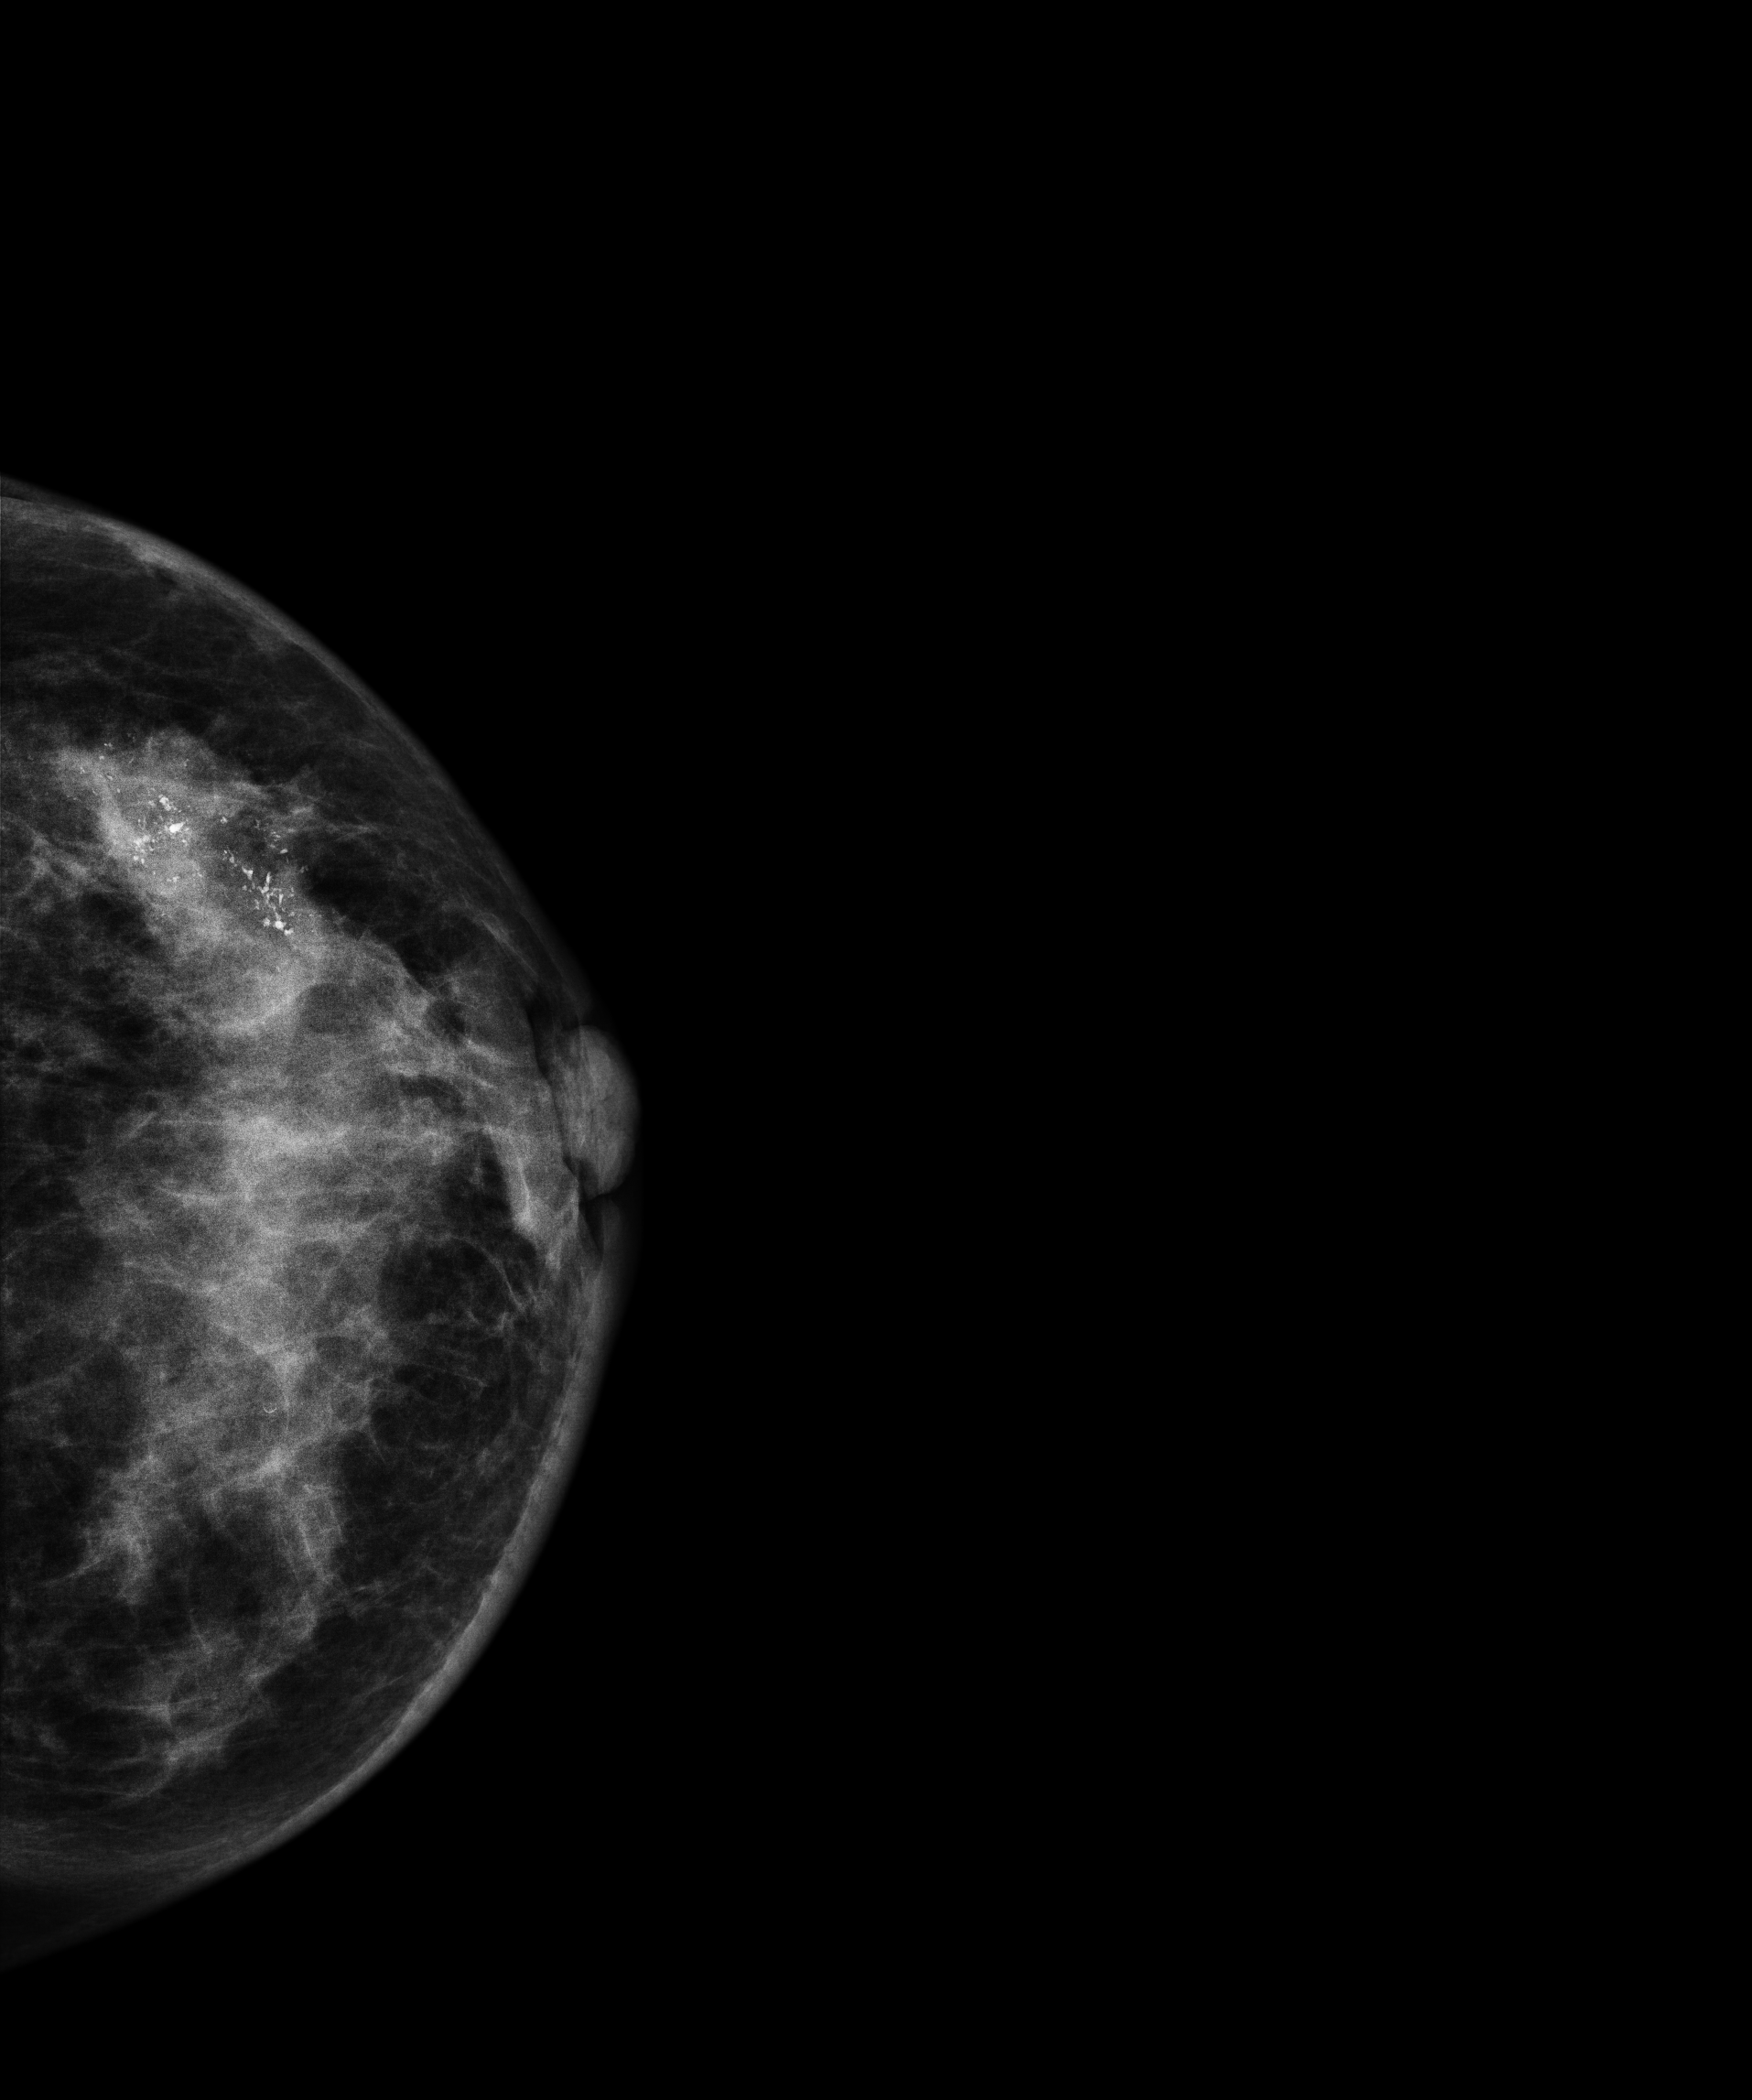
Mammogram, left breast, cranio-caudal view. 42-year-old patient.
This breast has calcifications, biopsy-proven malignant.